Mammogram, right breast, CC view. 33 y/o patient.
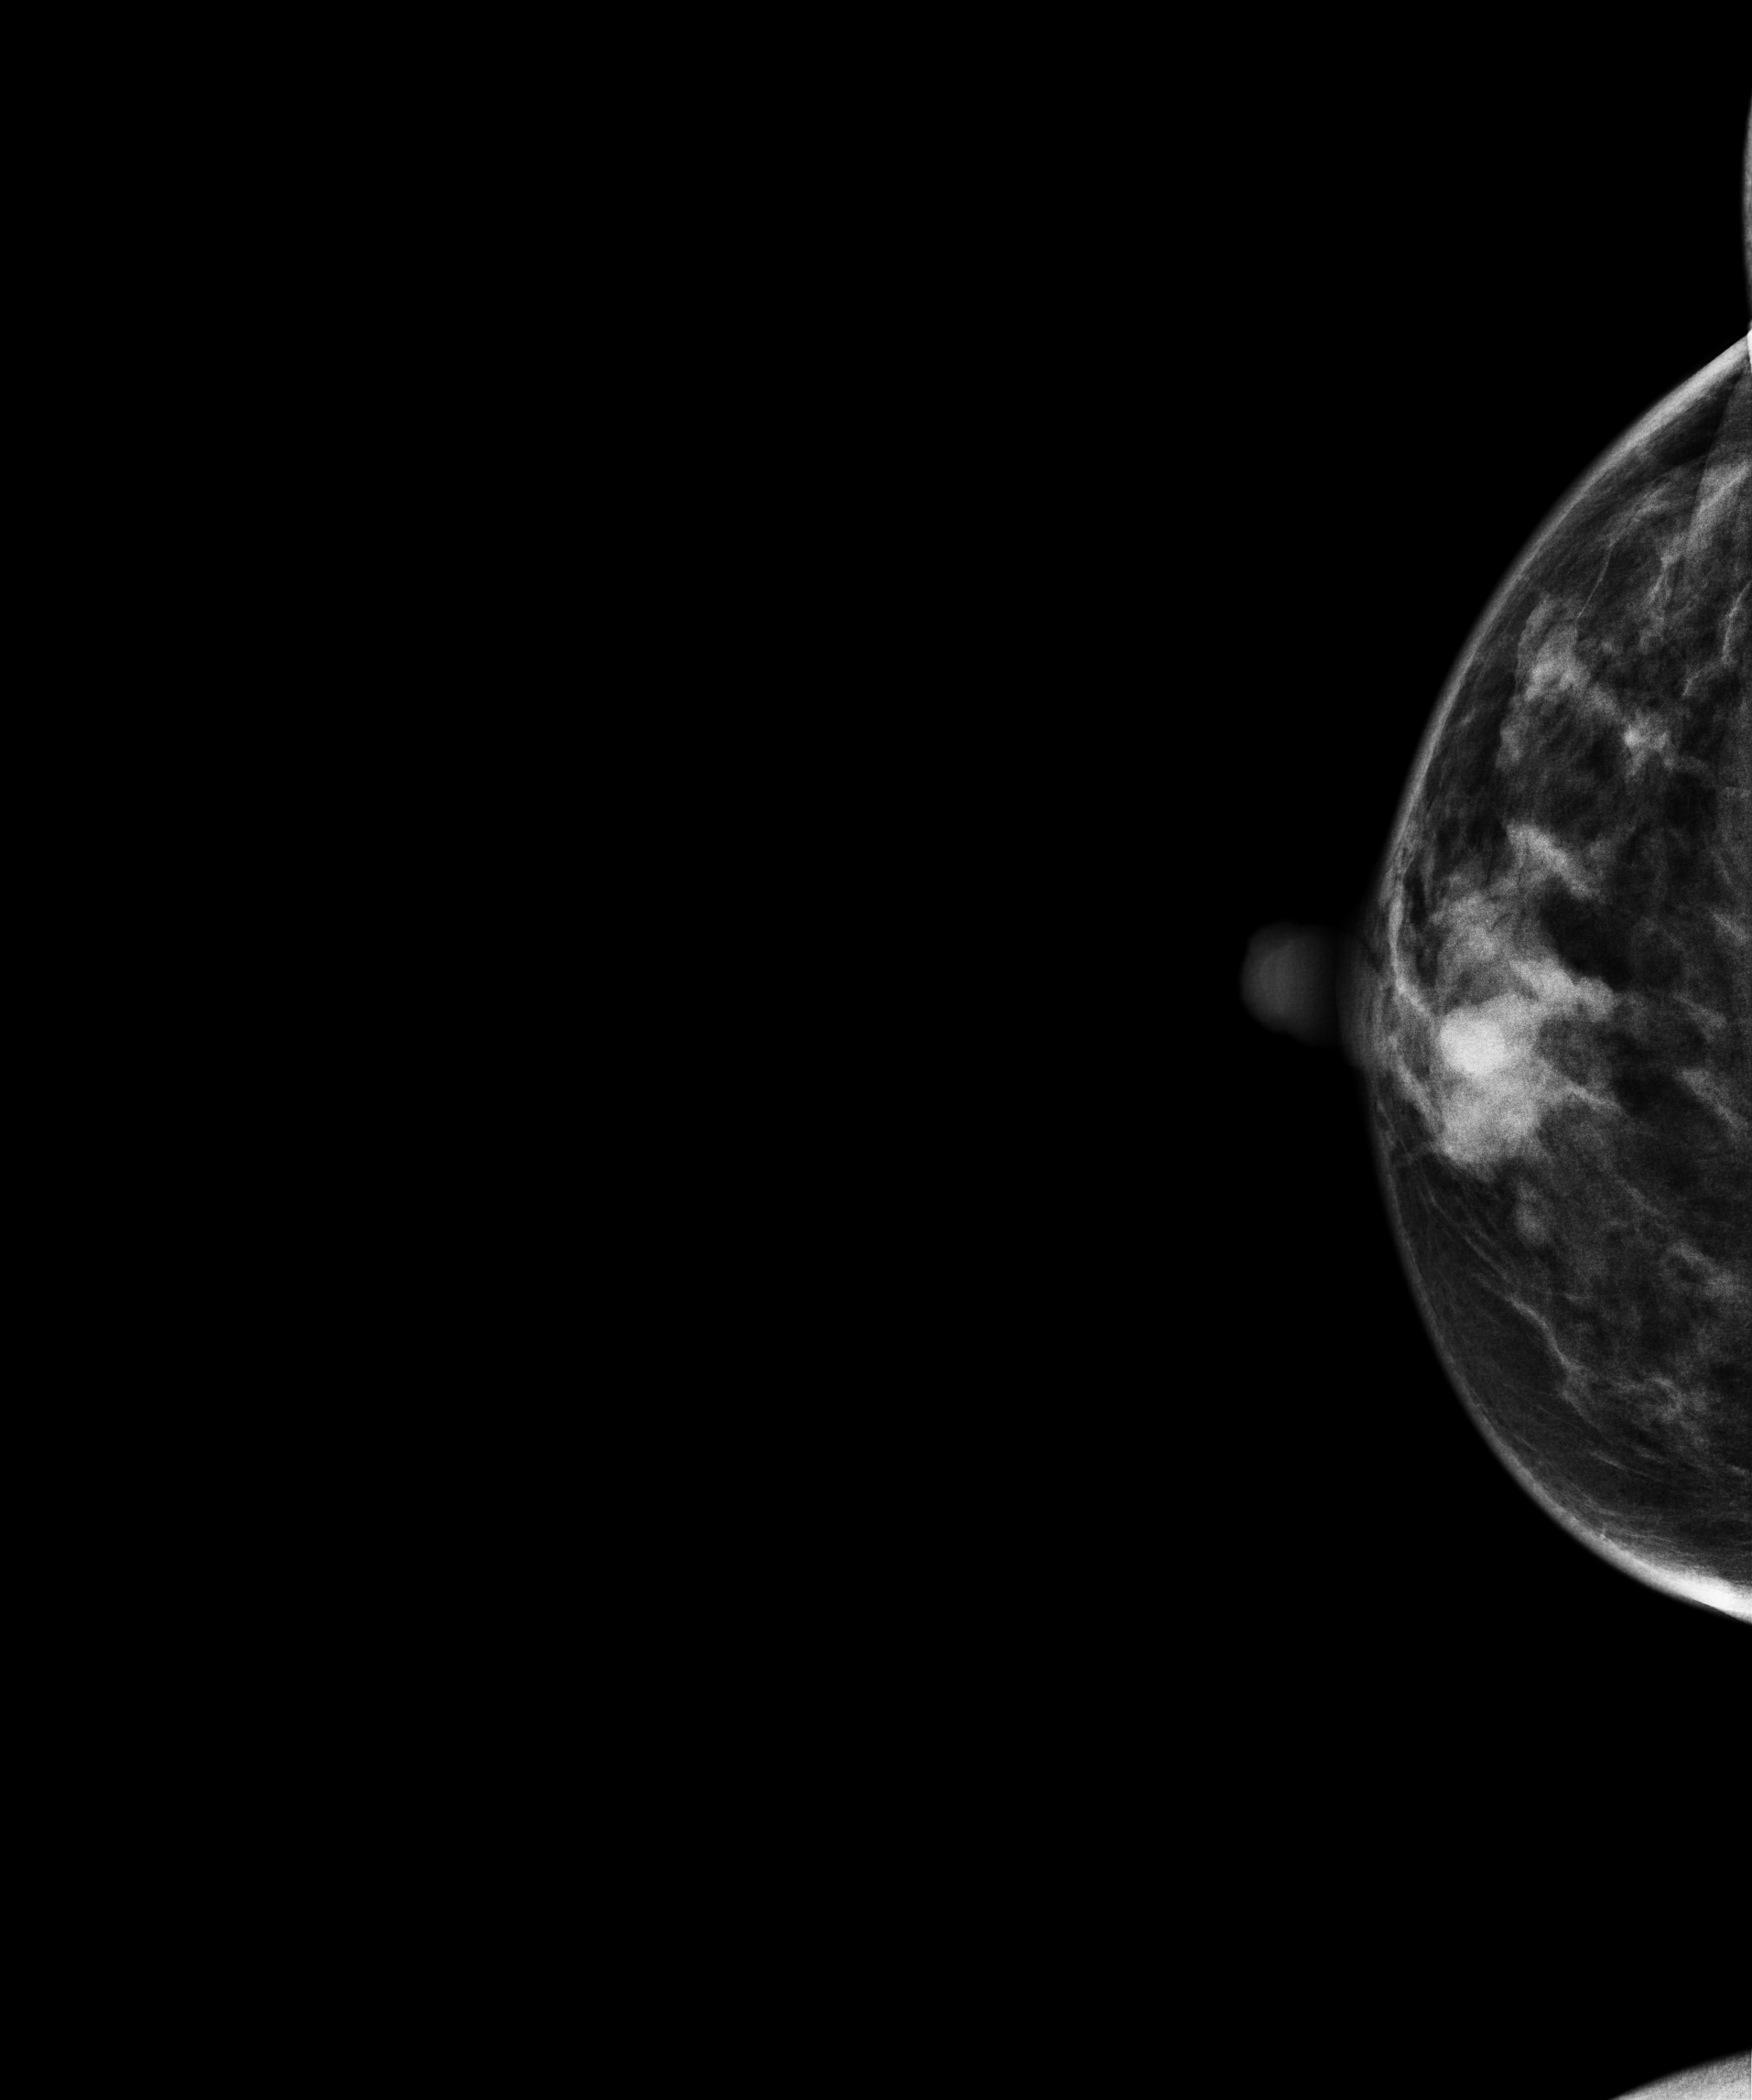
This breast has a mass, biopsy-confirmed malignant.